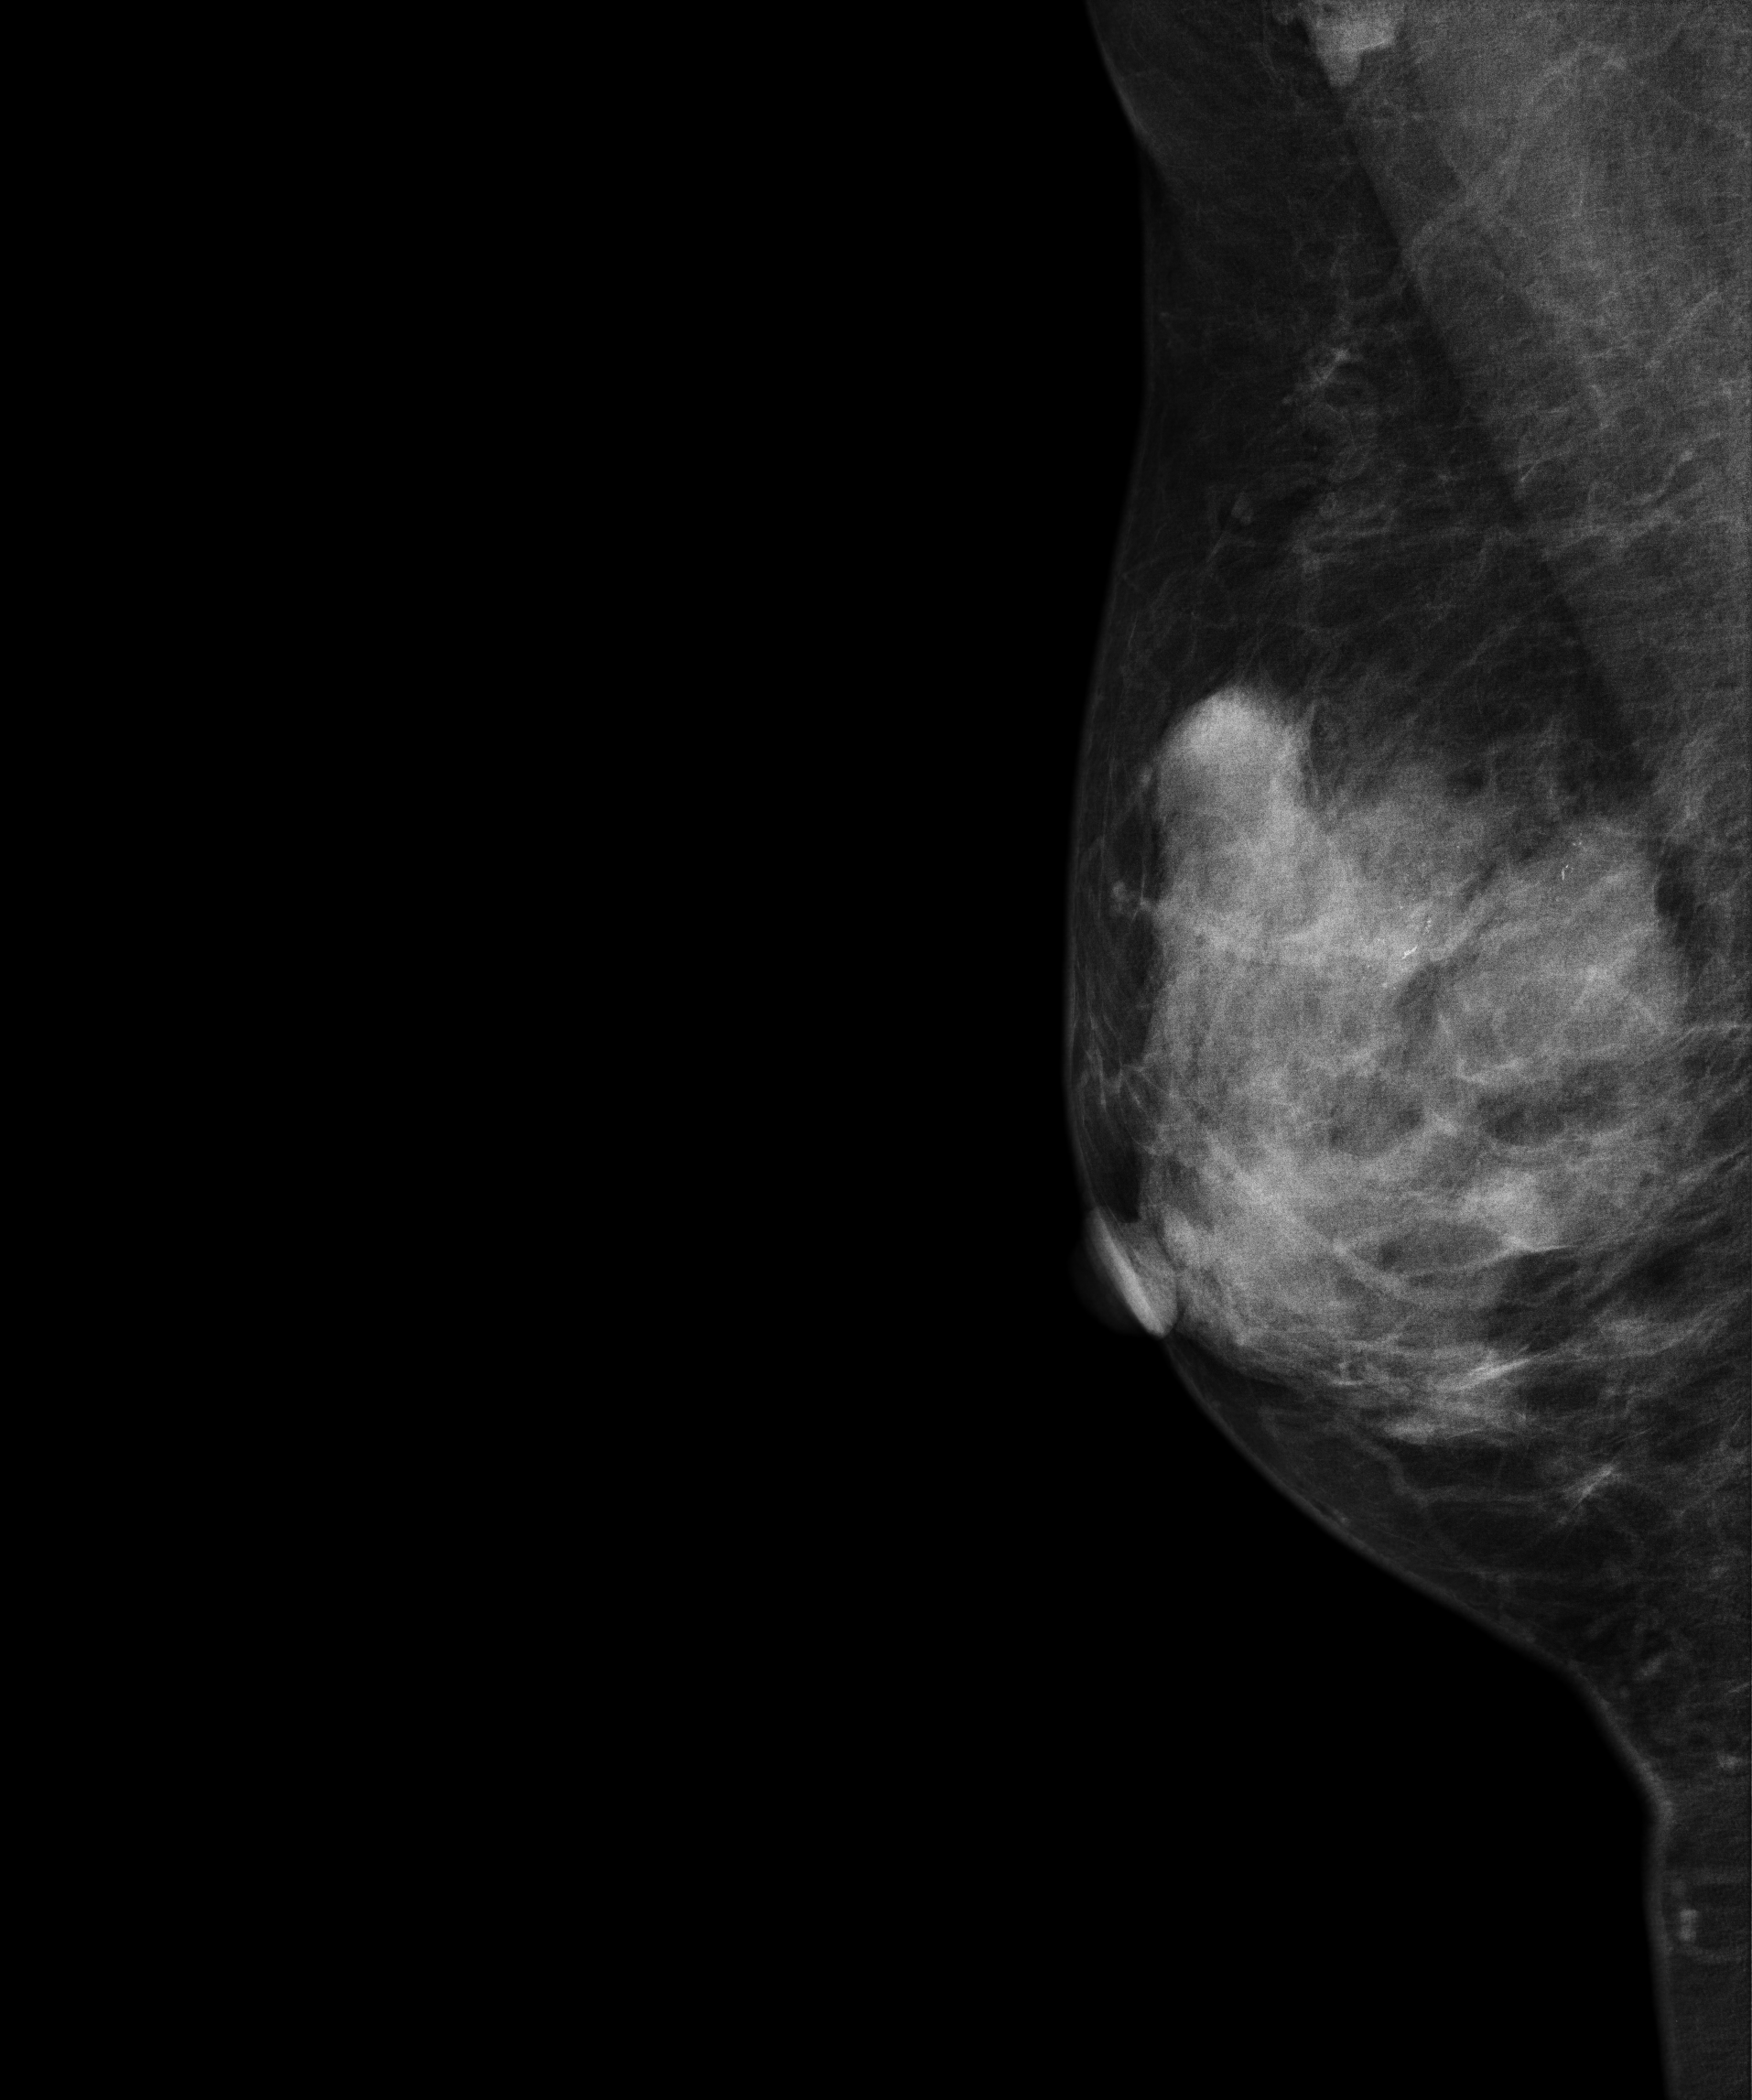
Mammogram — right MLO. 55 y/o patient.
This breast has a mass and calcifications, pathology-confirmed malignant.